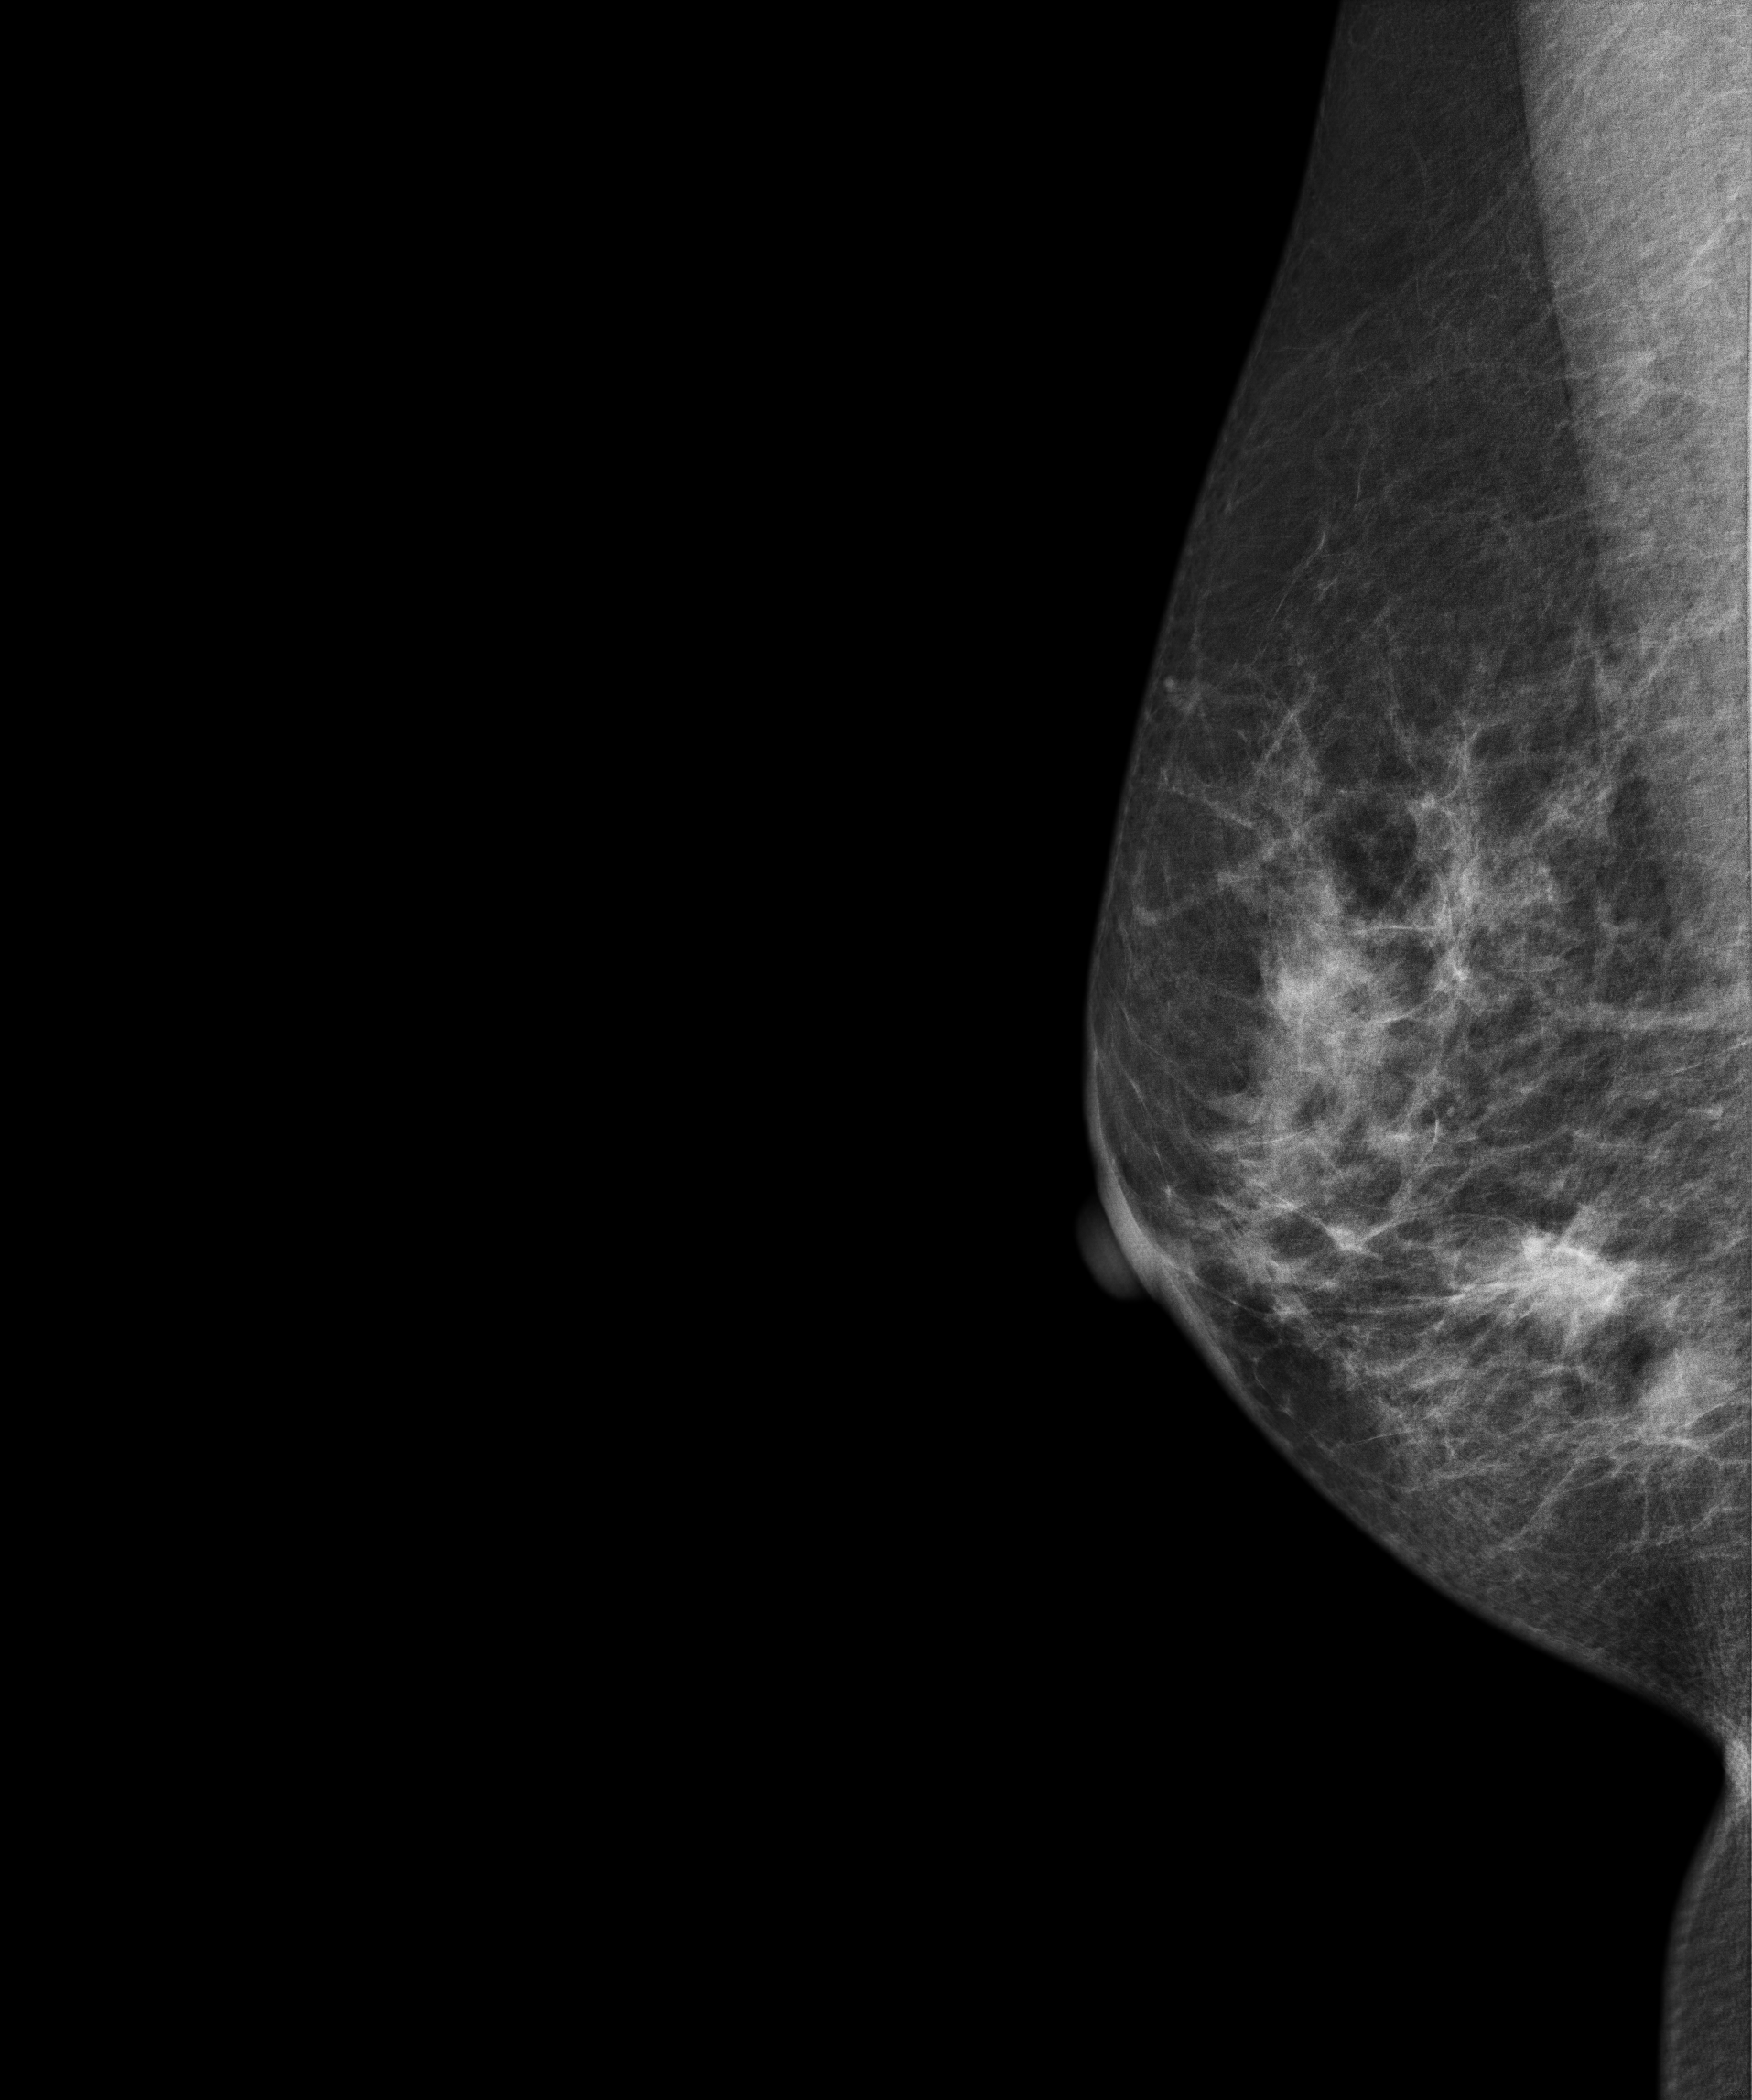
Mammogram — right medio-lateral oblique. Patient age 69.
This breast has a mass, biopsy-proven malignant. Molecular subtype: luminal B.